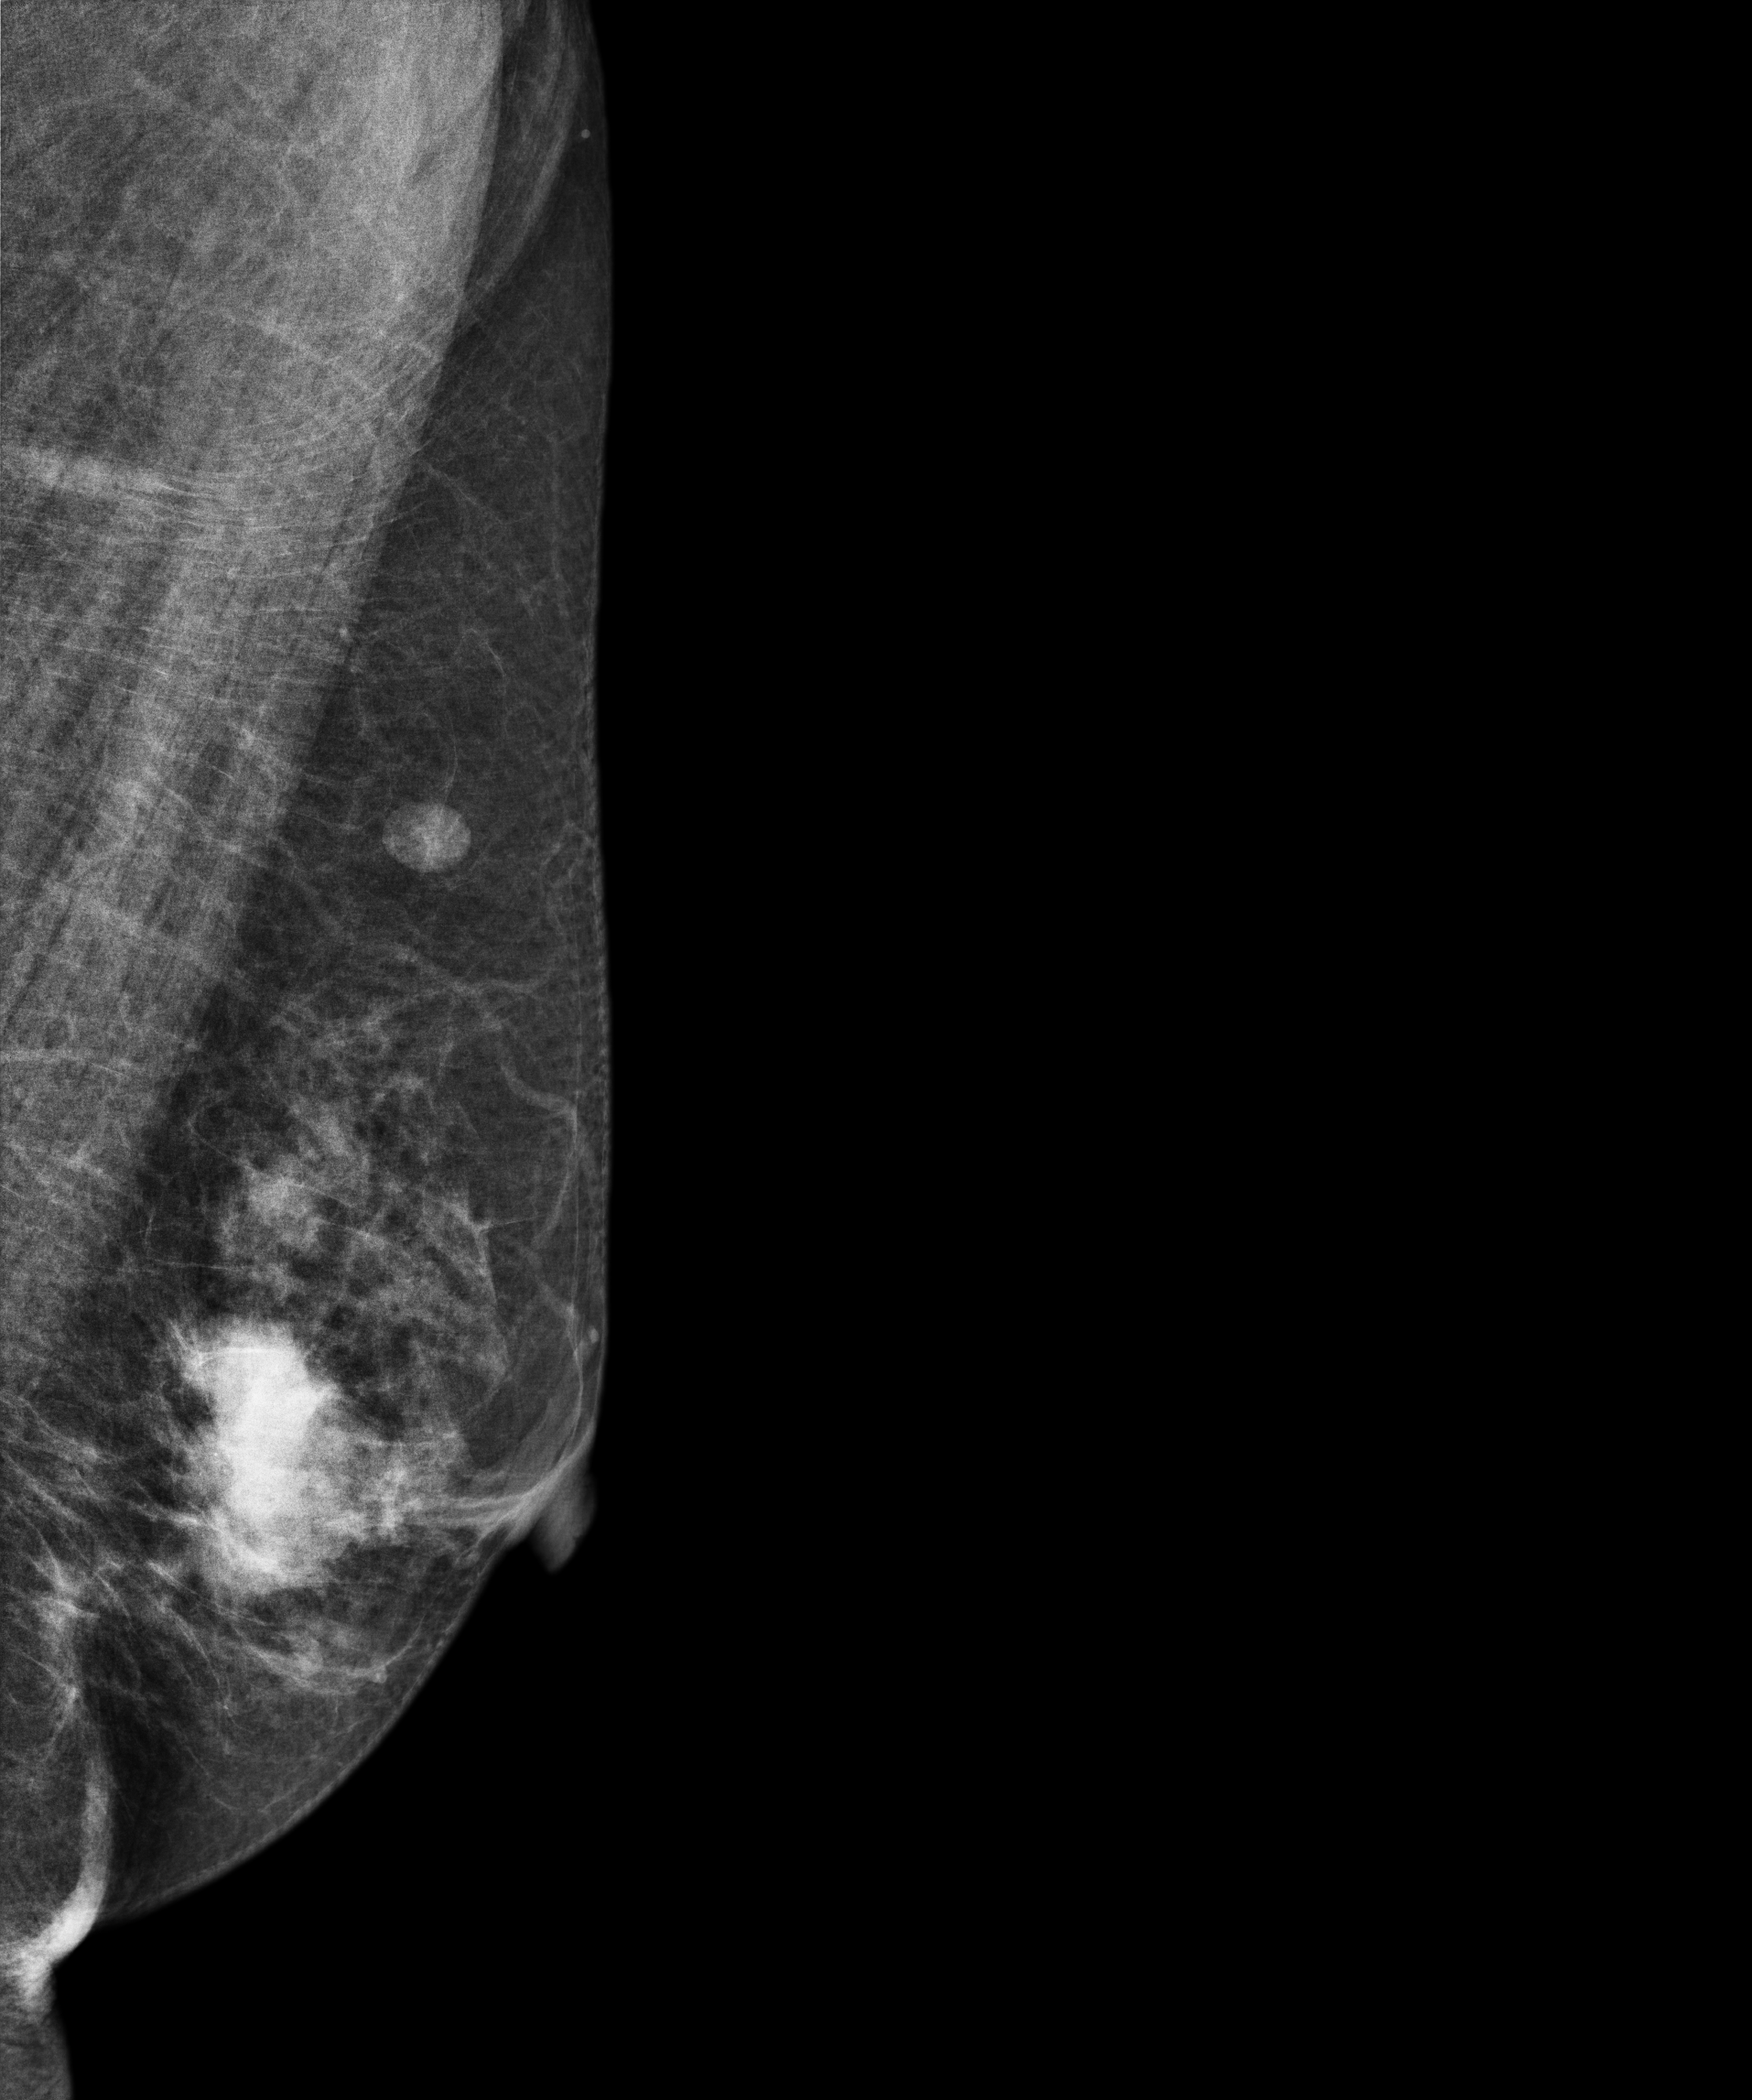
Mammogram — left MLO. Patient age 65.
This breast has a mass, biopsy-confirmed malignant. Molecular subtype: luminal A.